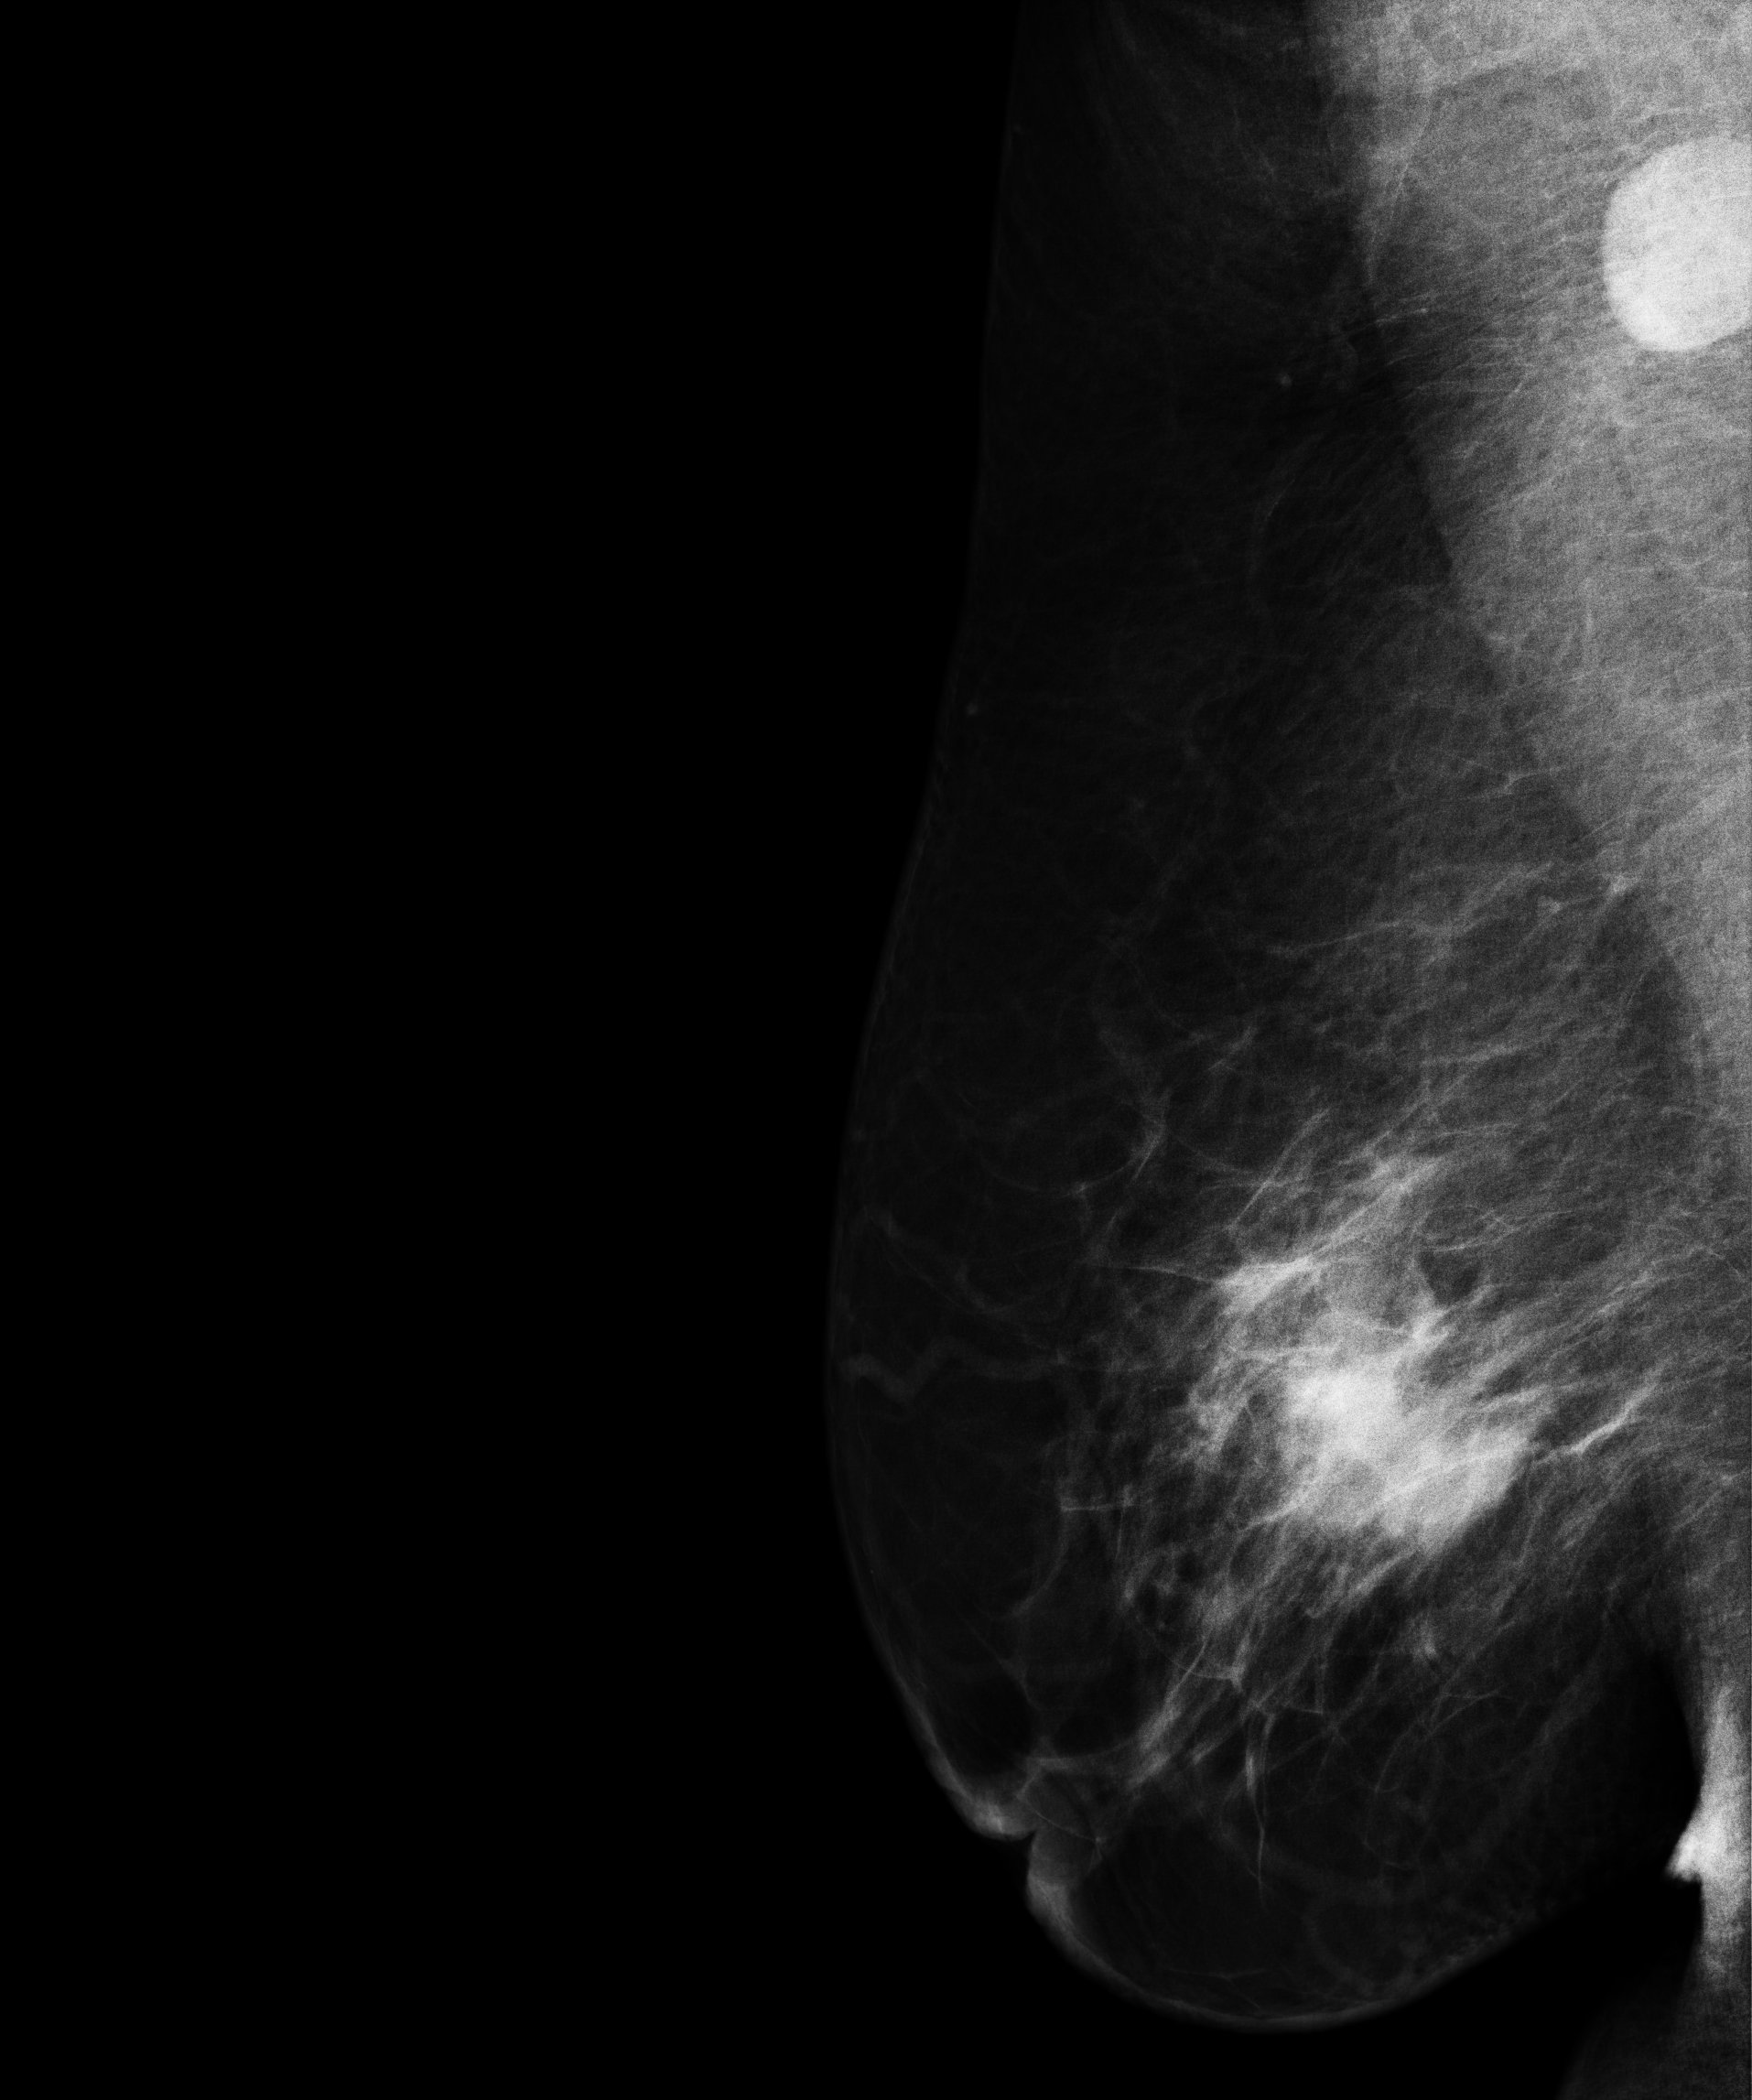
Mammogram — right MLO. 47 y/o patient.
This breast has a mass, histologically confirmed malignant.